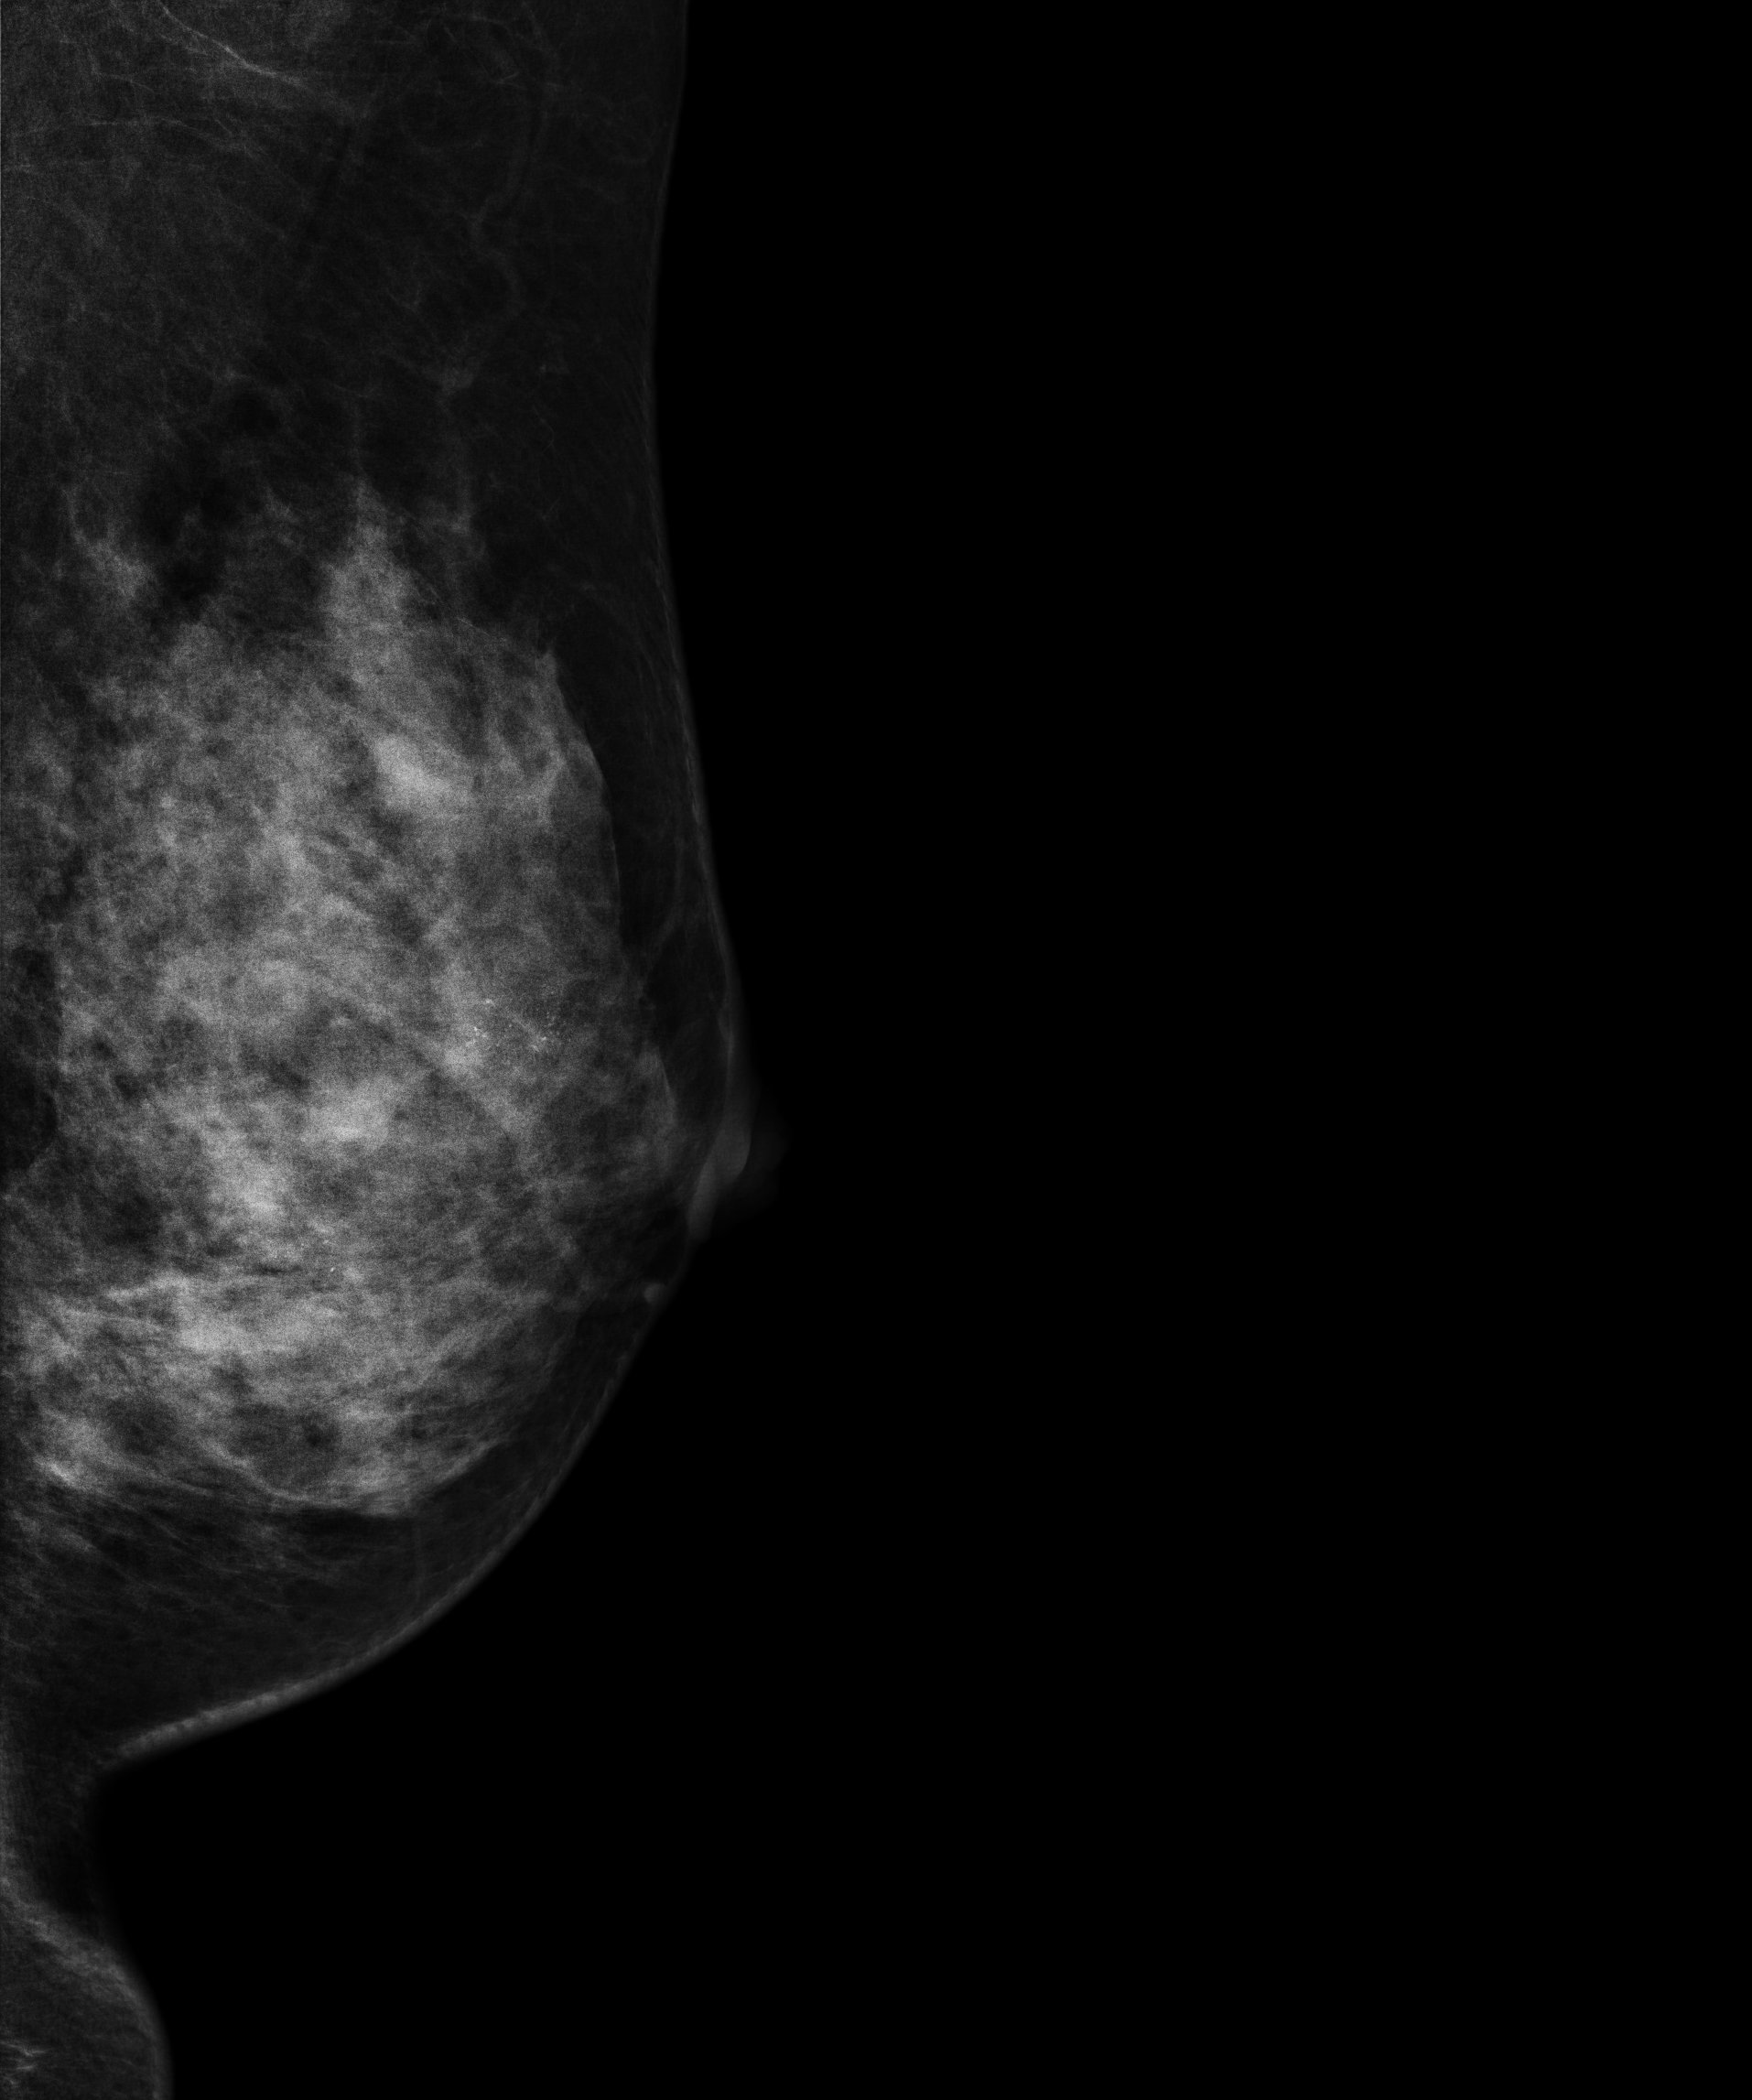
Digital mammography. Left breast, medio-lateral oblique projection. 47 y/o patient.
This breast has calcifications, histologically confirmed malignant.